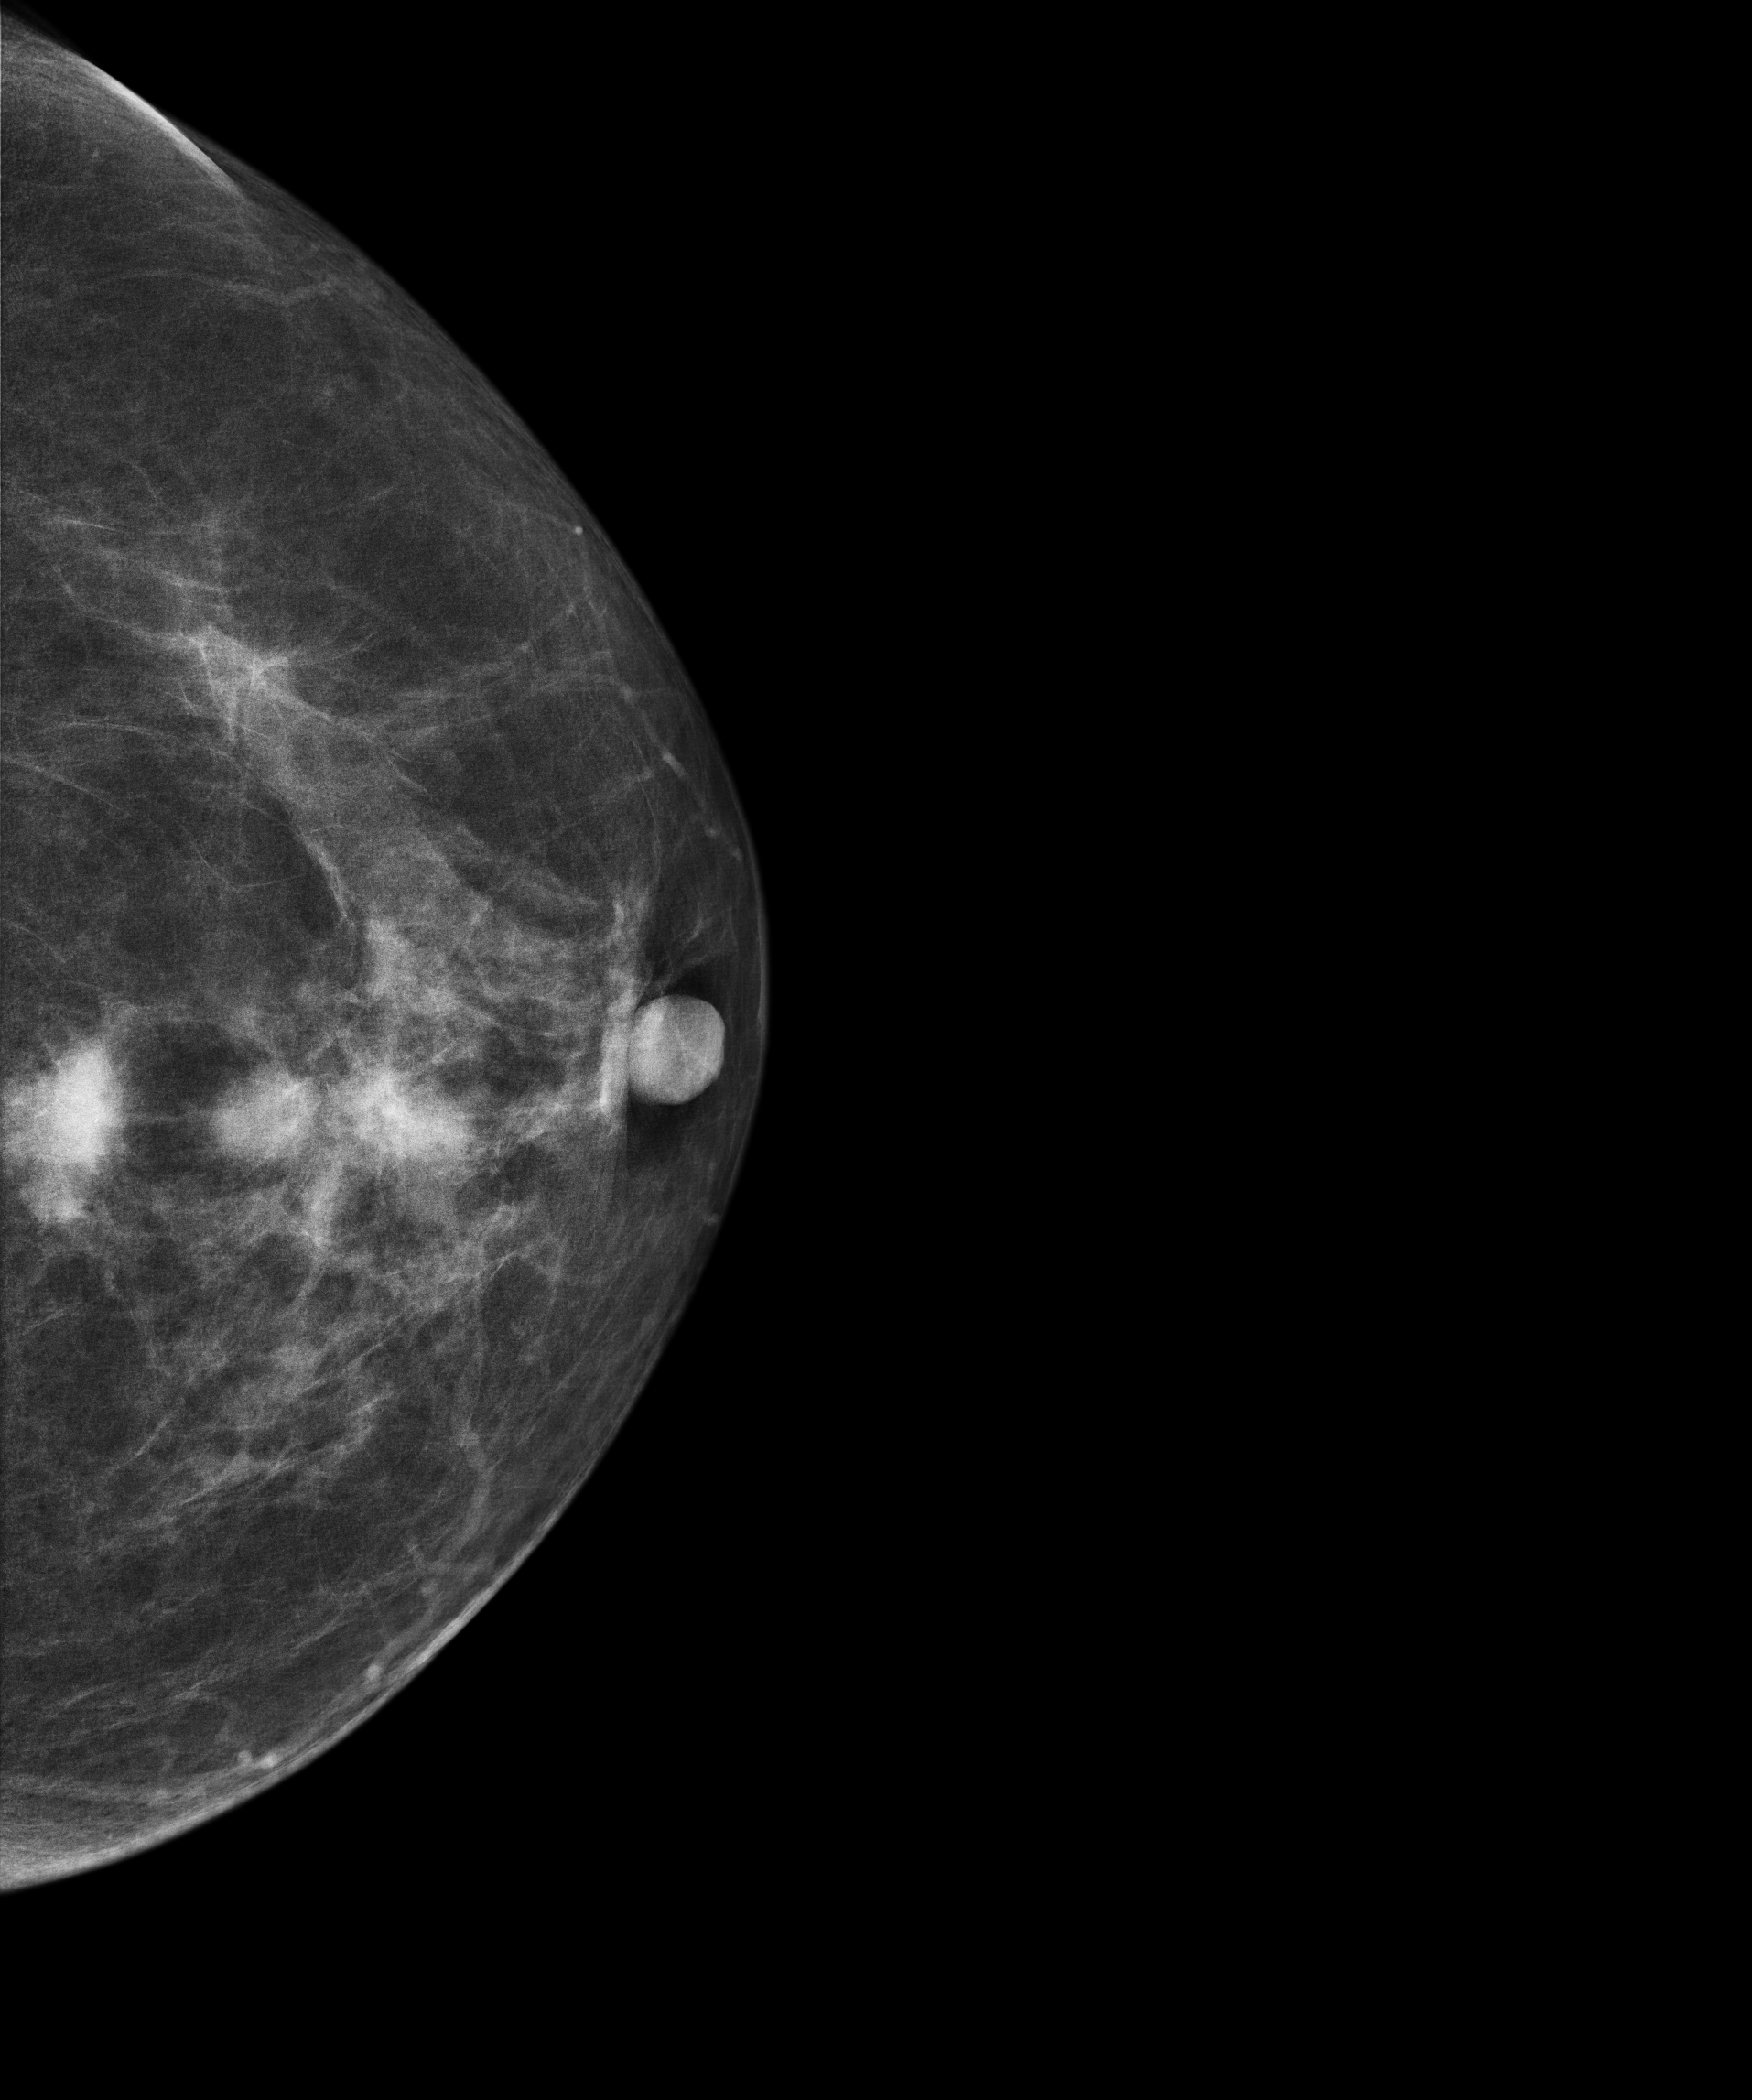
Mammogram — left CC. Patient age 59.
This breast has a mass, biopsy-confirmed malignant. Molecular subtype: luminal A.